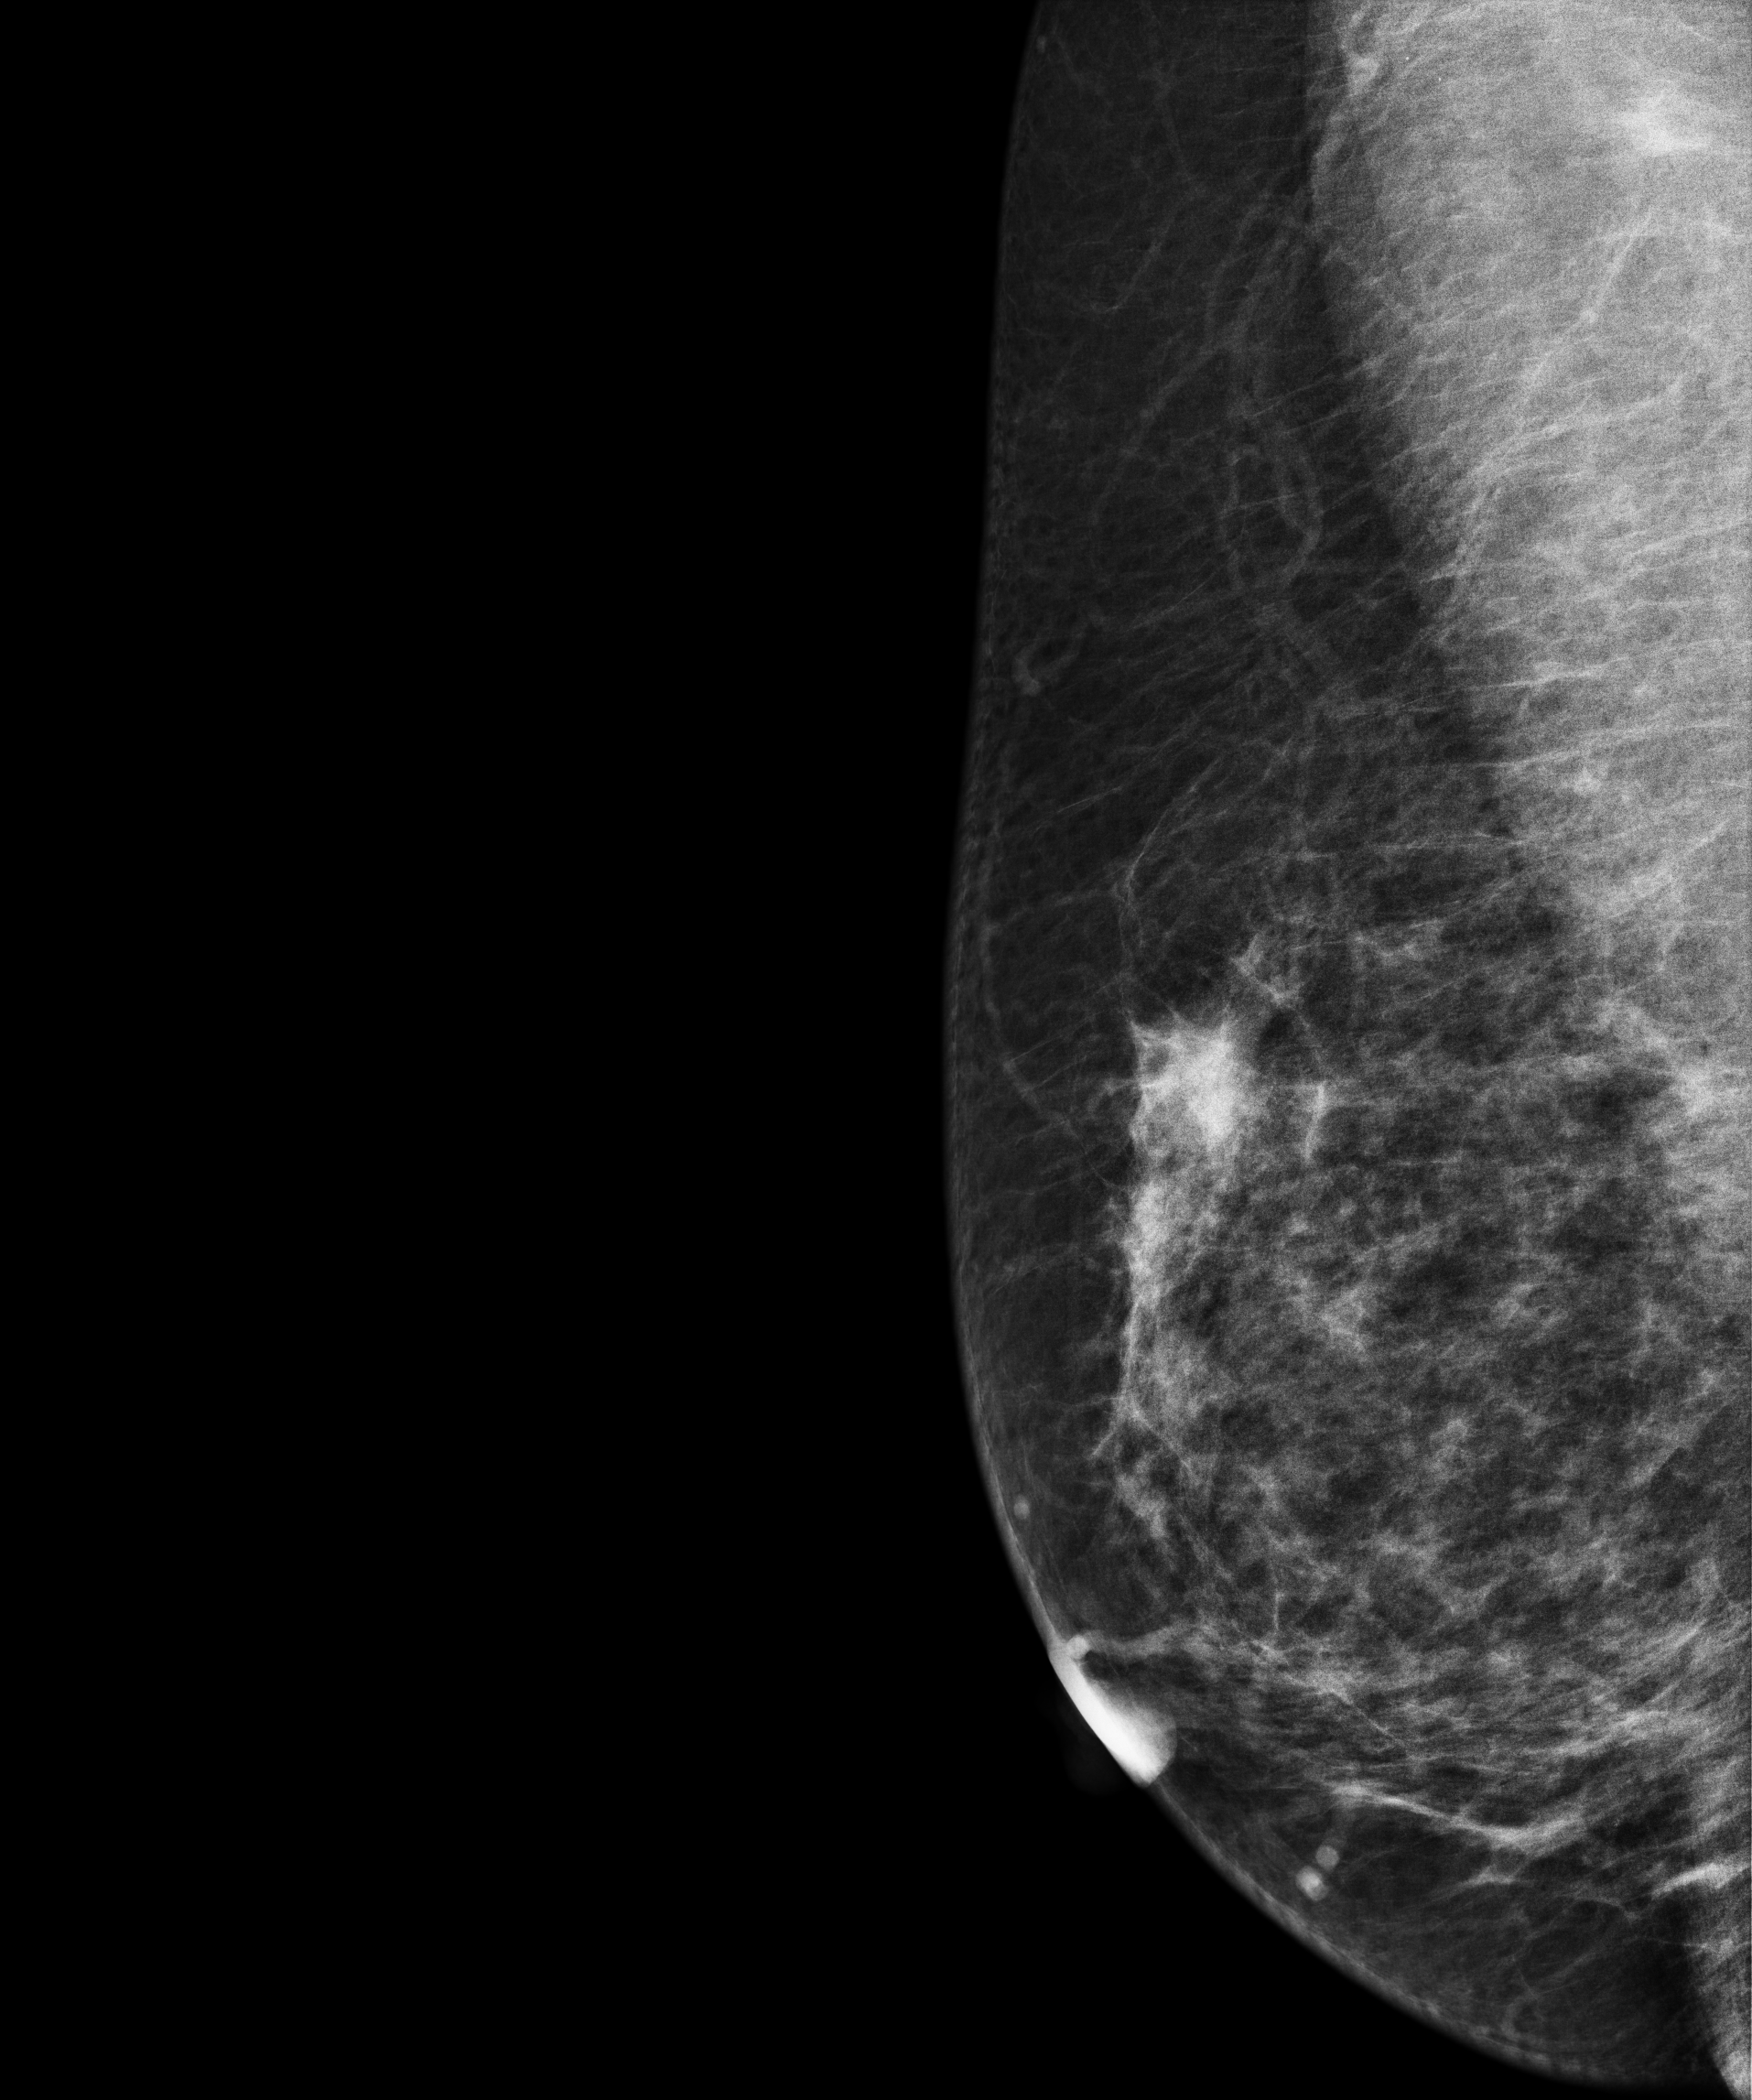
Mammogram — right medio-lateral oblique. 49 y/o patient.
This breast has a mass, biopsy-confirmed malignant.